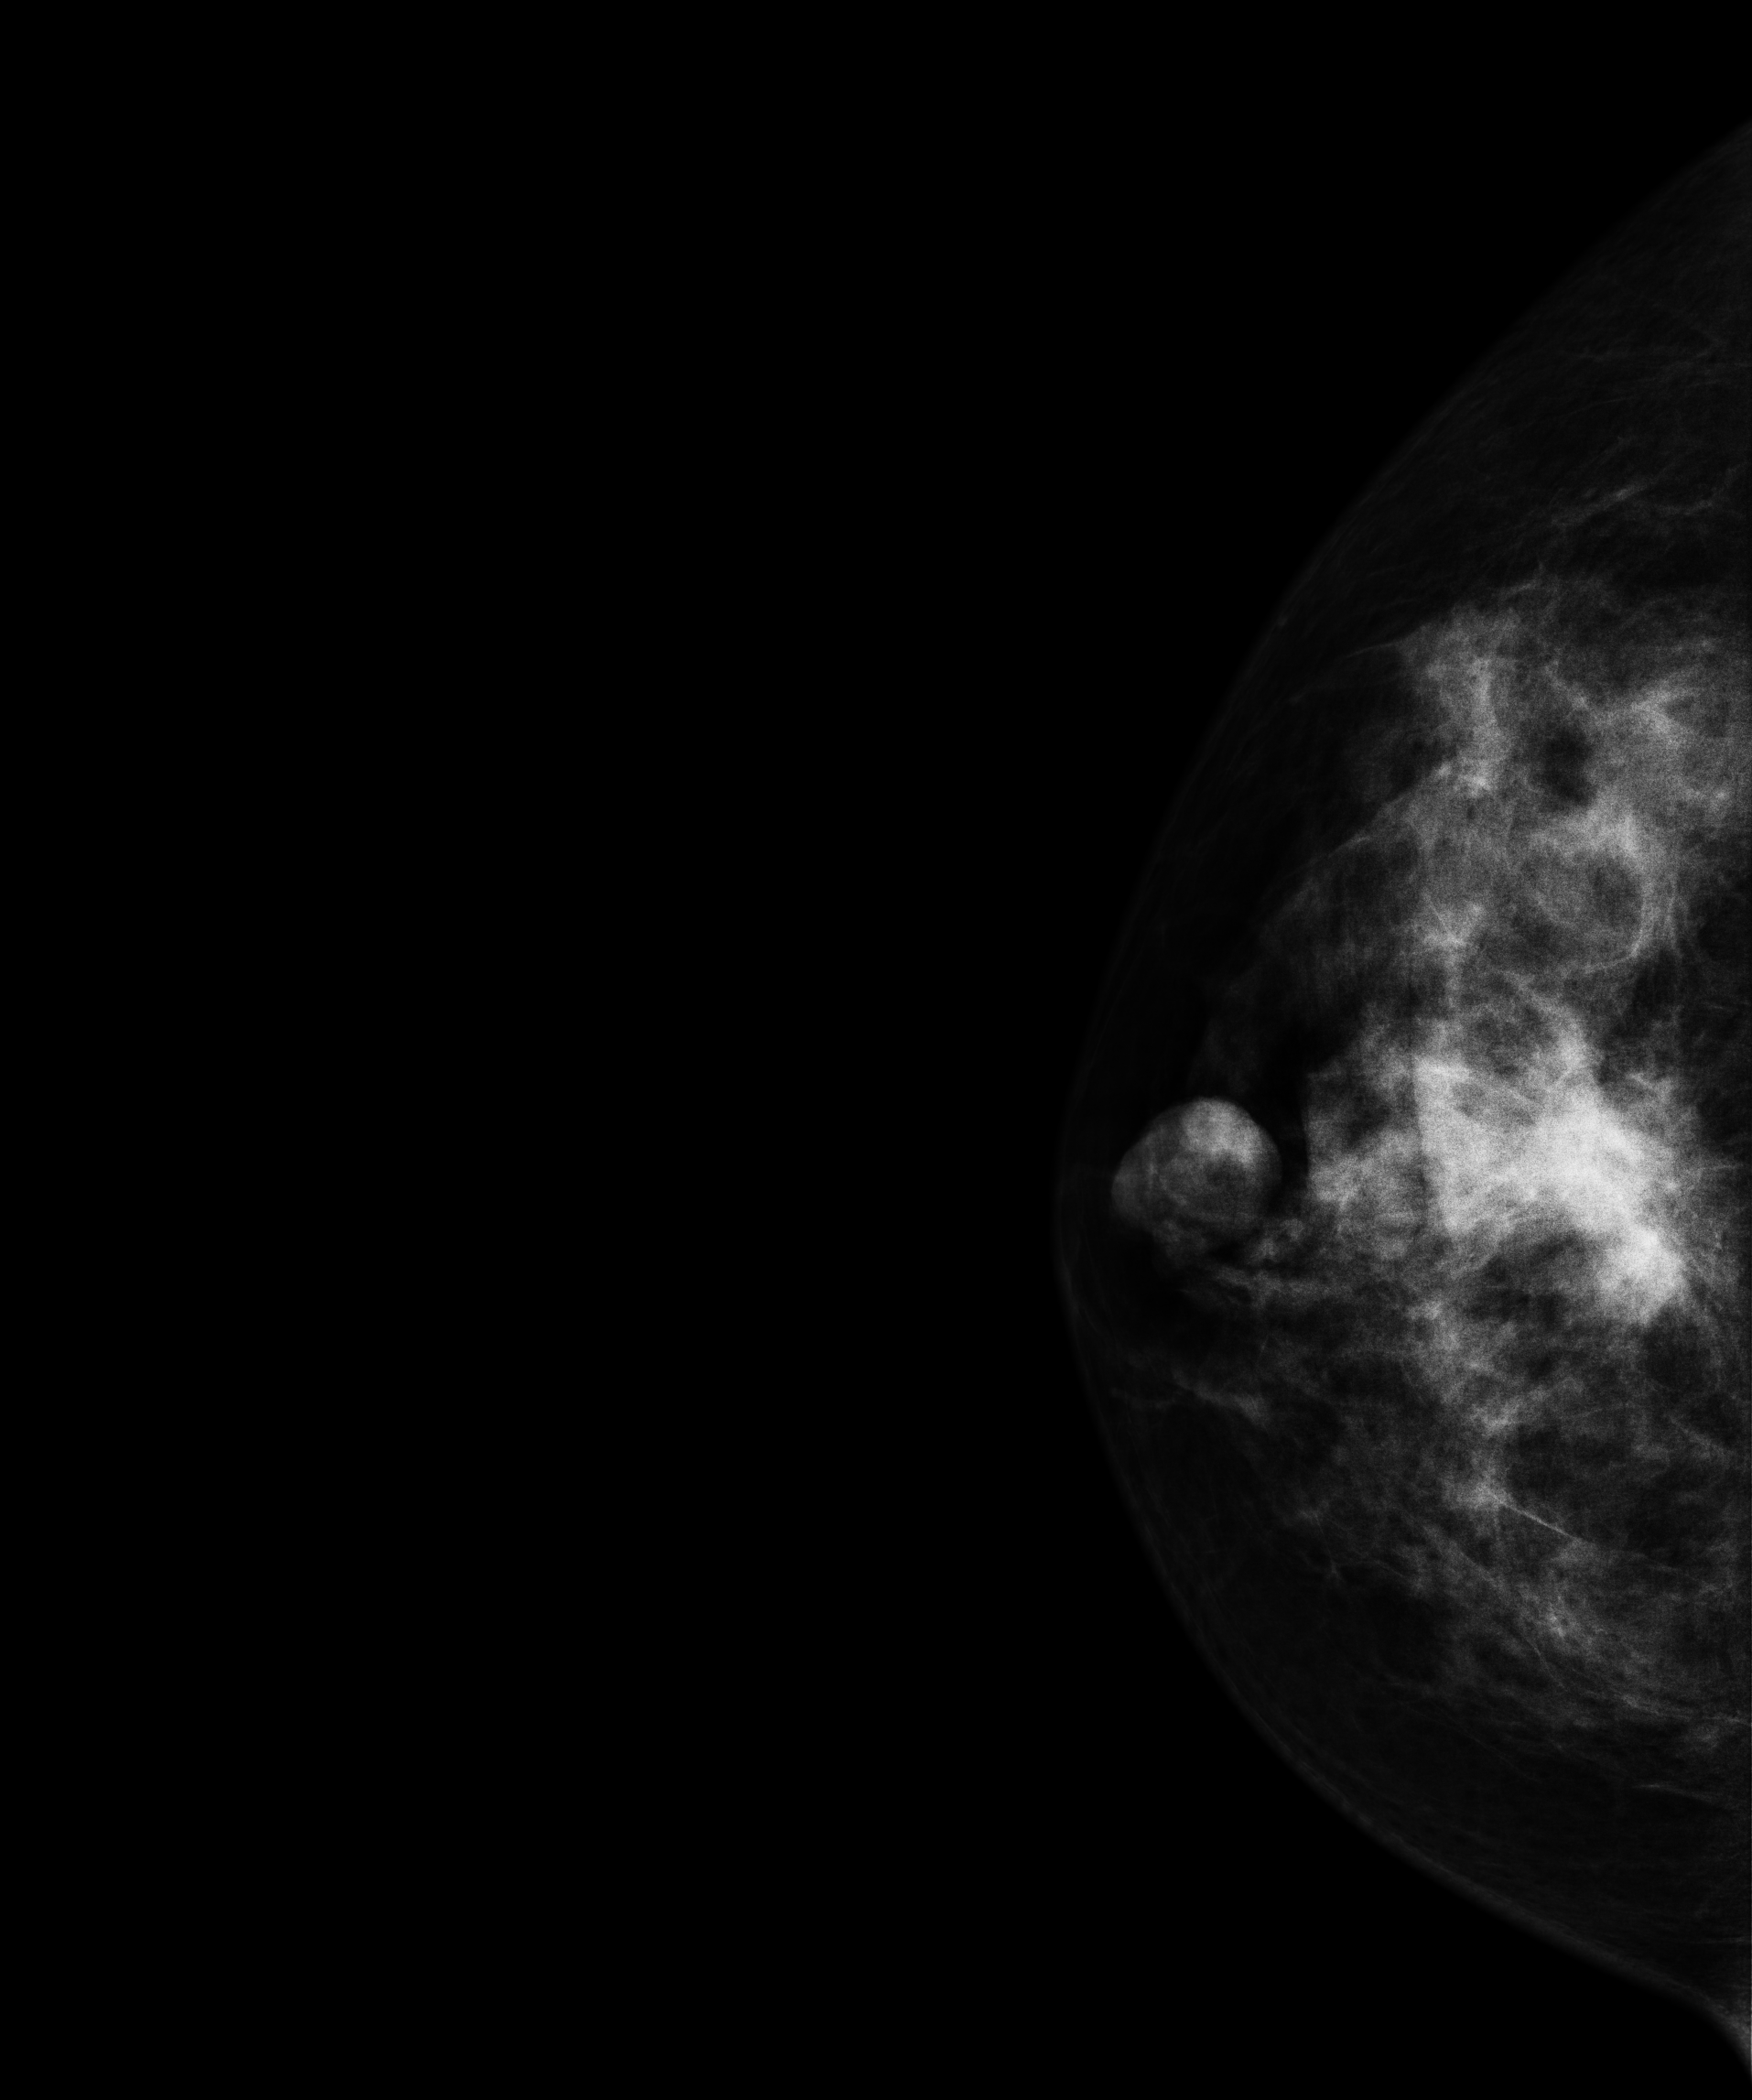
Right-breast mammogram, CC. 44 y/o patient.
This breast has a mass, biopsy-confirmed malignant. Molecular subtype: luminal B.